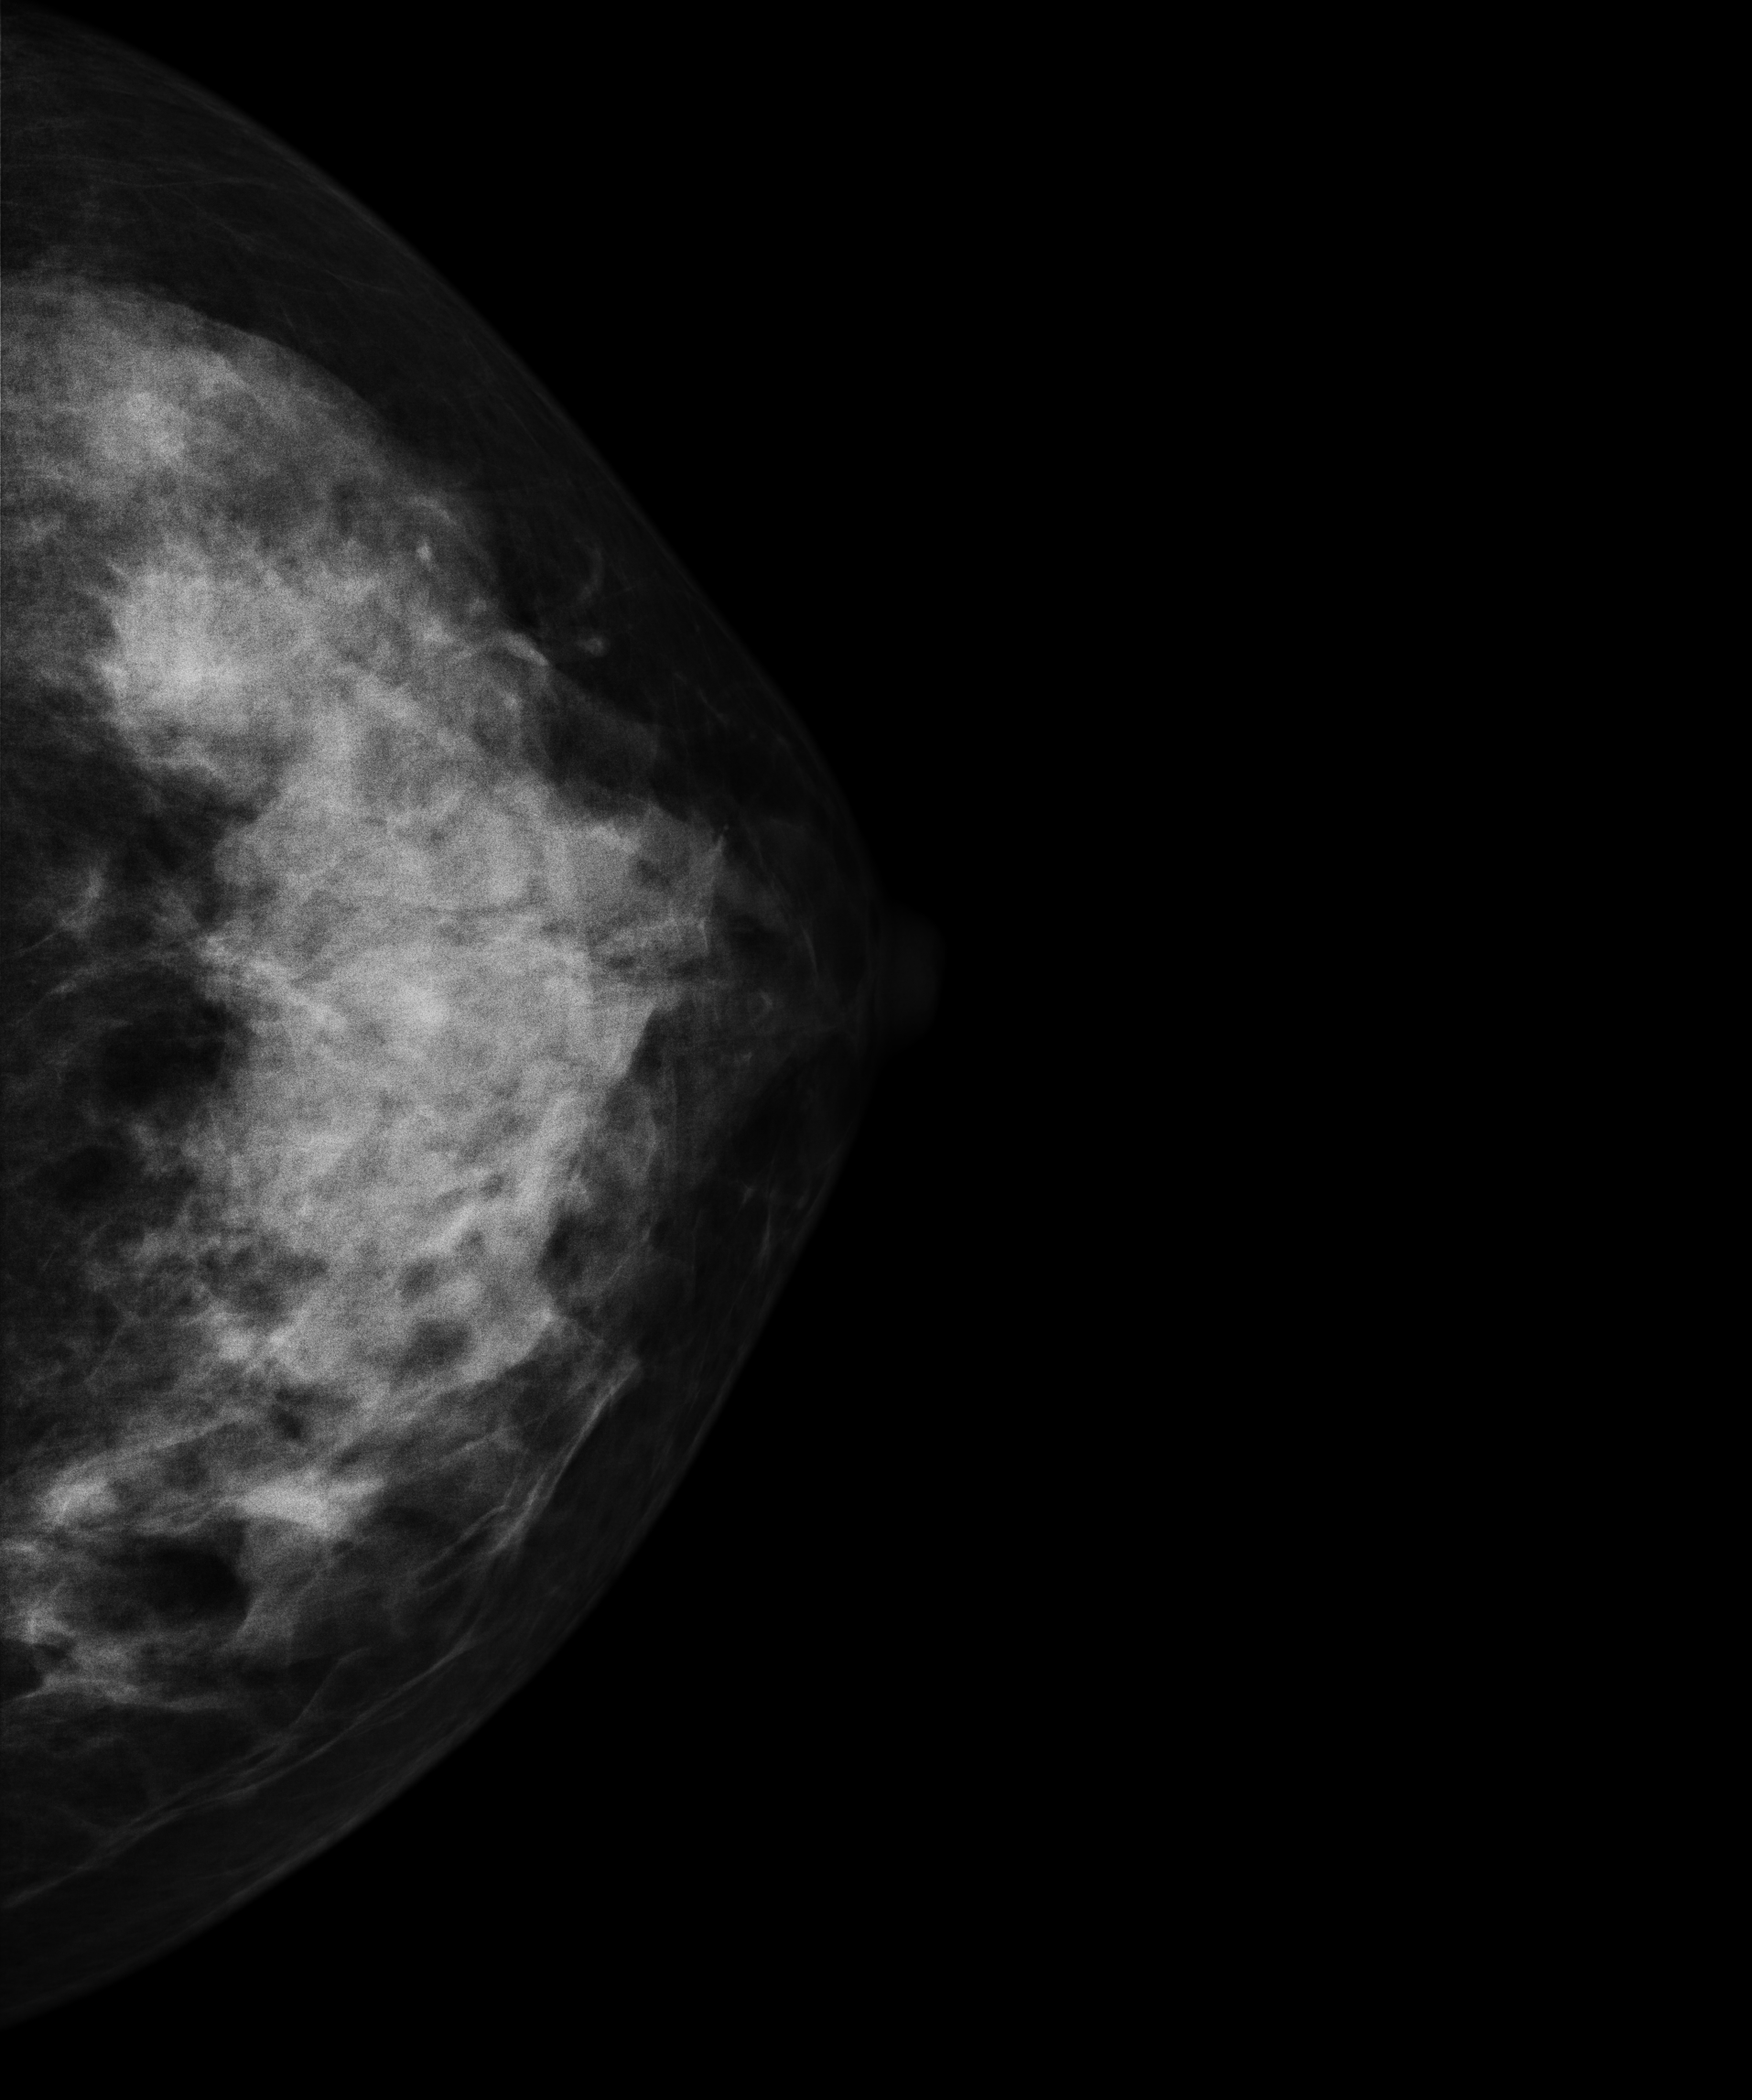
Mammogram — left CC. 41 y/o patient.
Contralateral breast — no documented abnormality on this side.